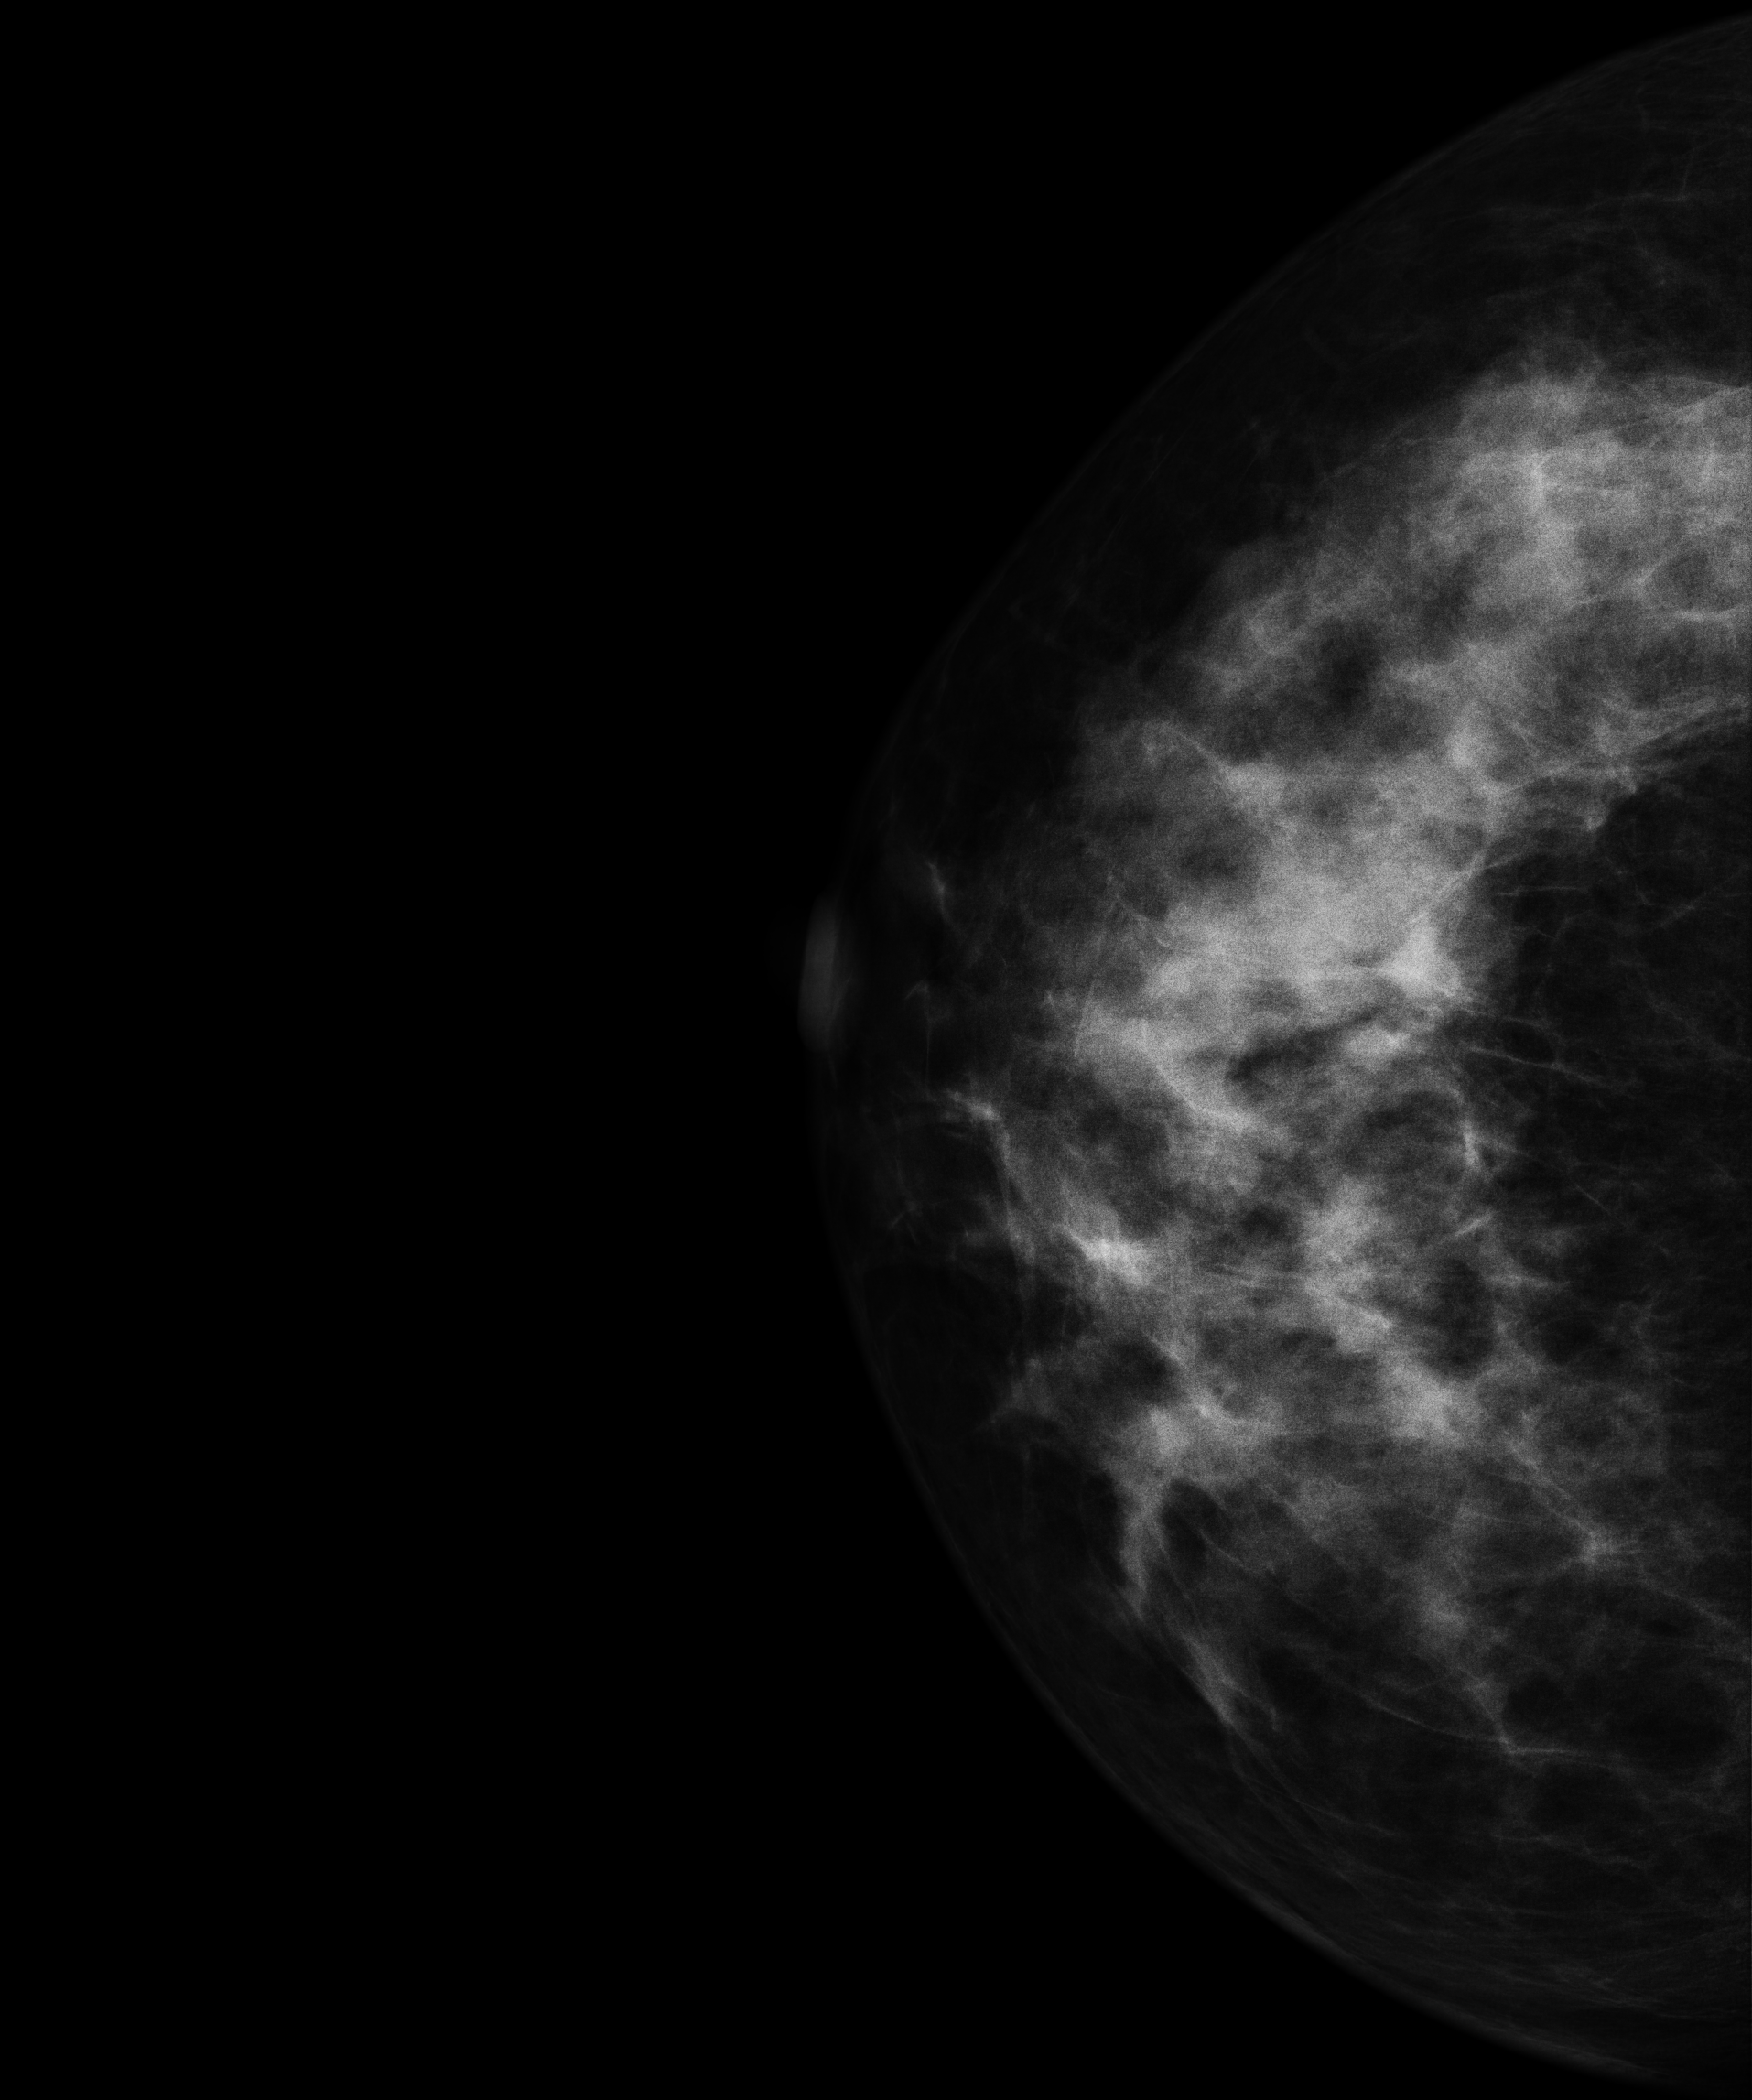
Cranio-caudal mammogram of the right breast. Patient age 50.
Contralateral breast — no documented abnormality on this side.